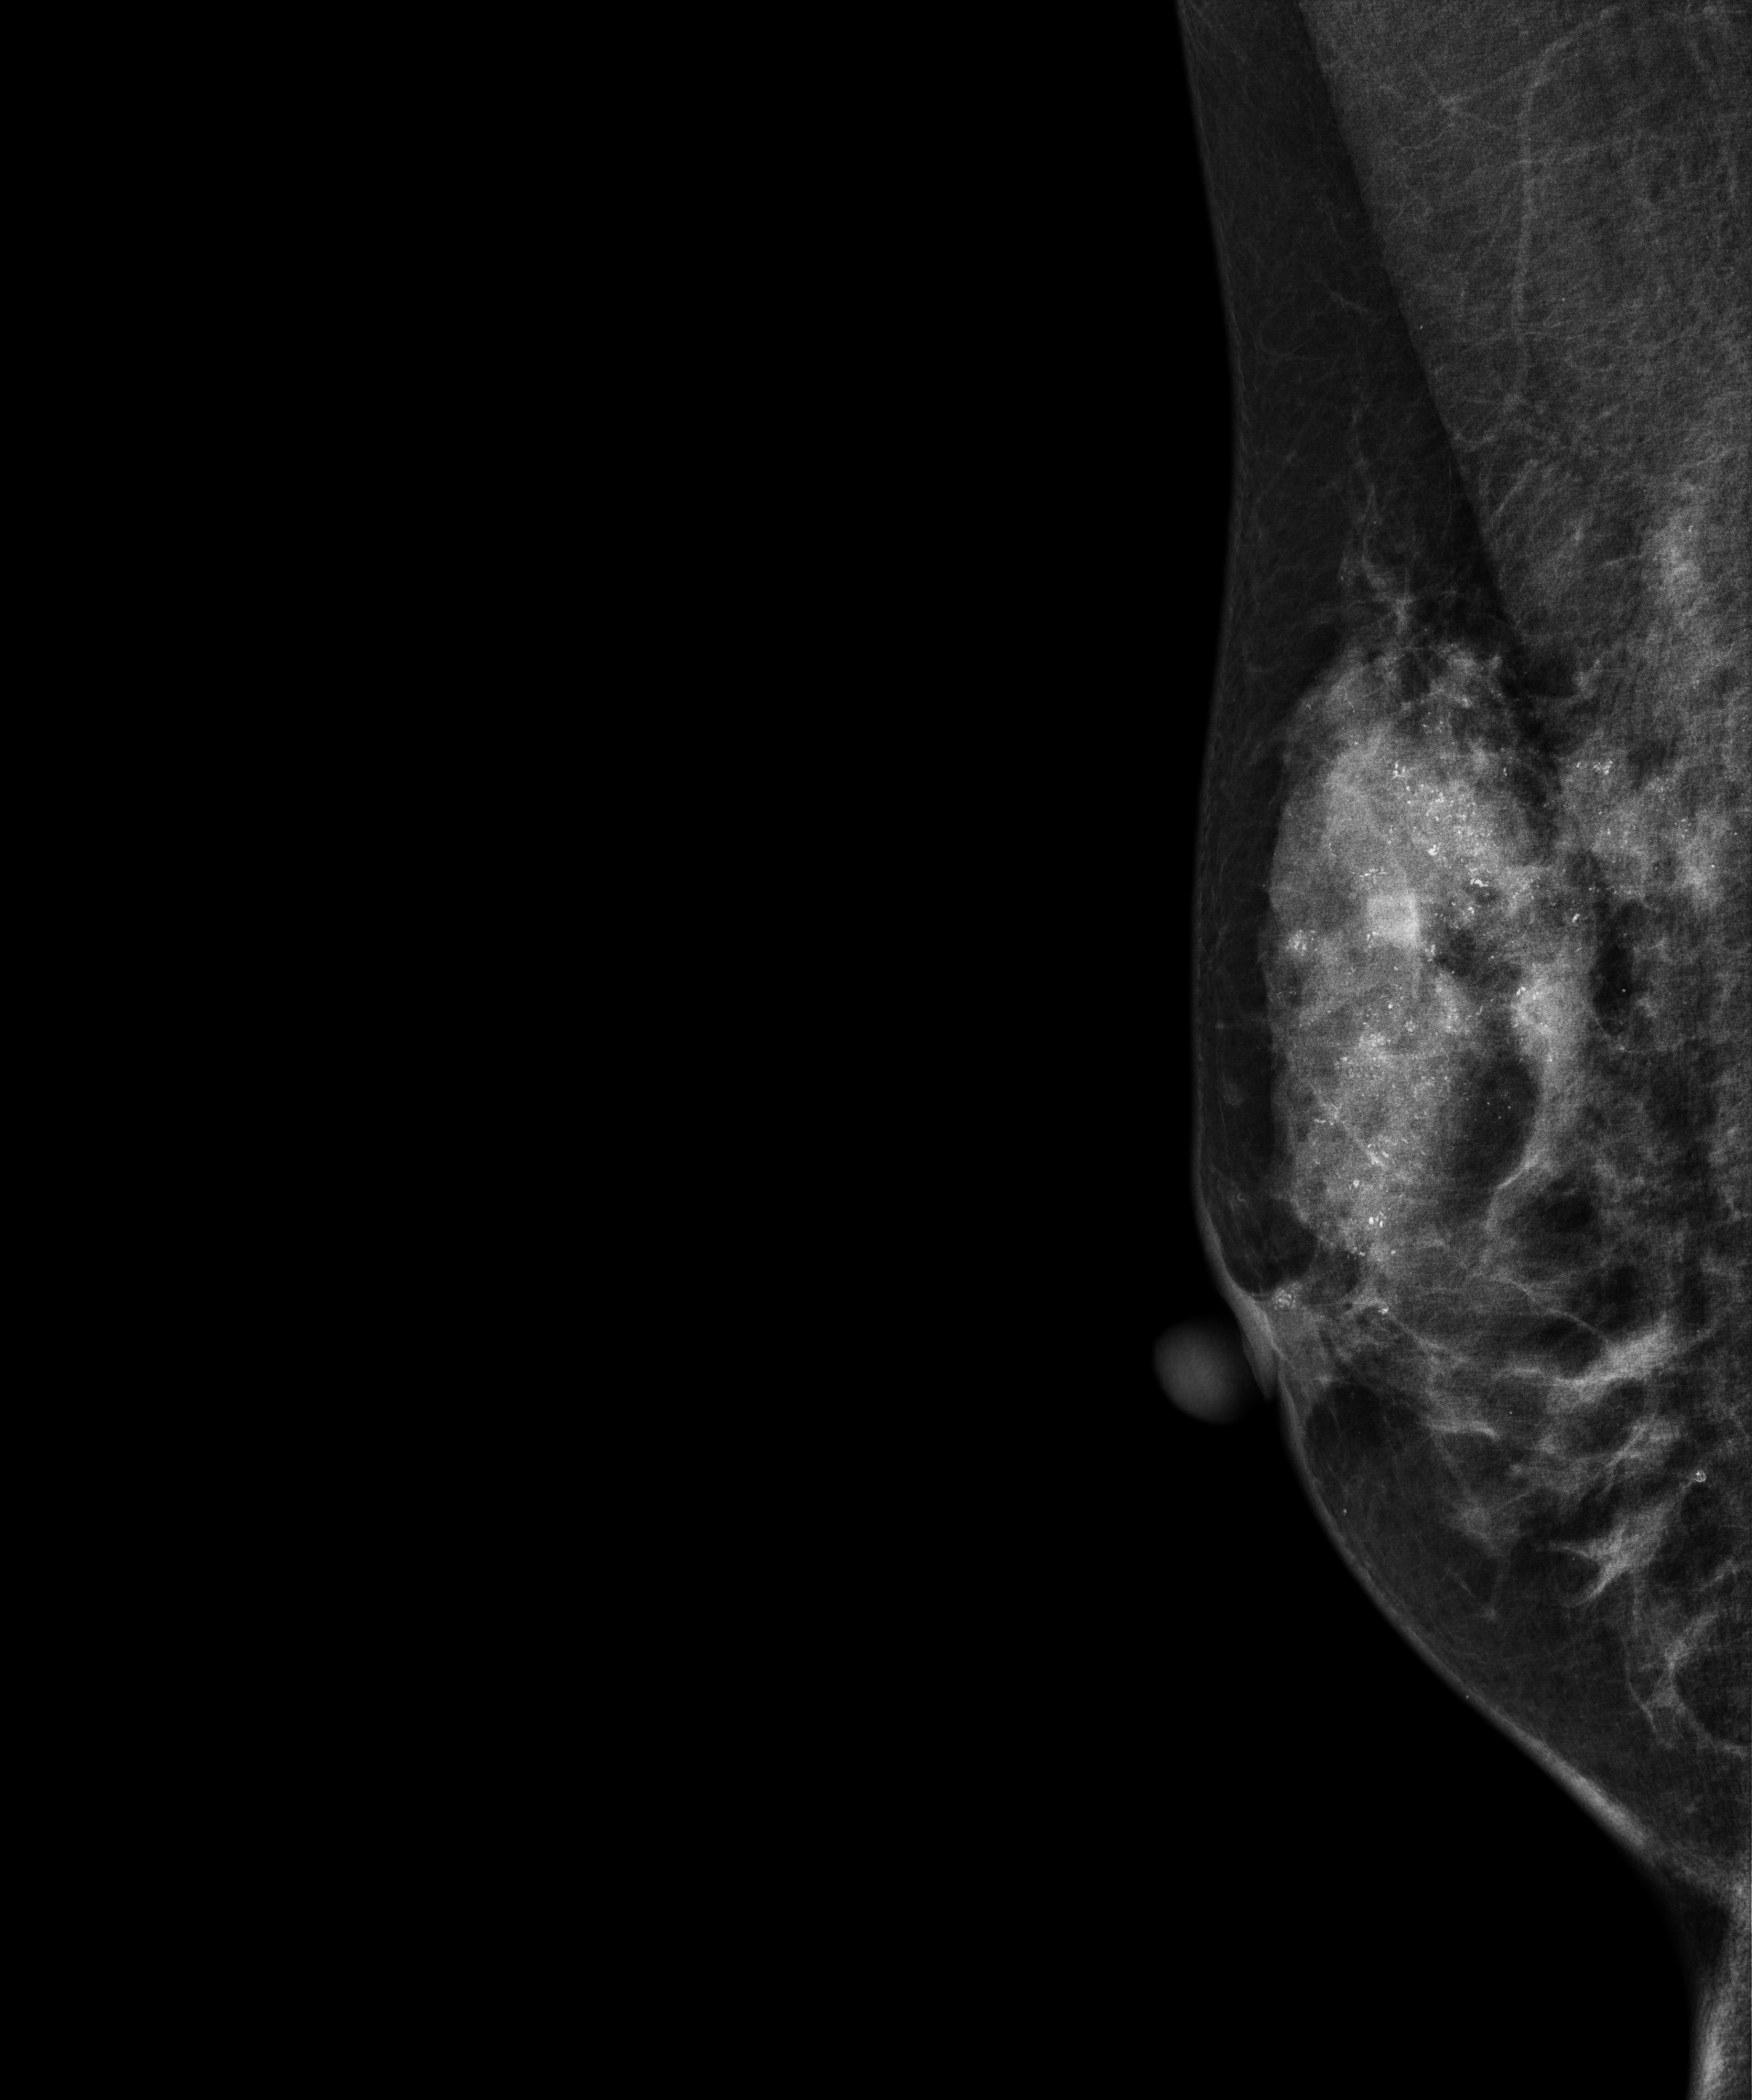
Digital mammography. Right breast, MLO projection. 55 y/o patient.
This breast has calcifications, pathology-confirmed malignant. Molecular subtype: luminal B.